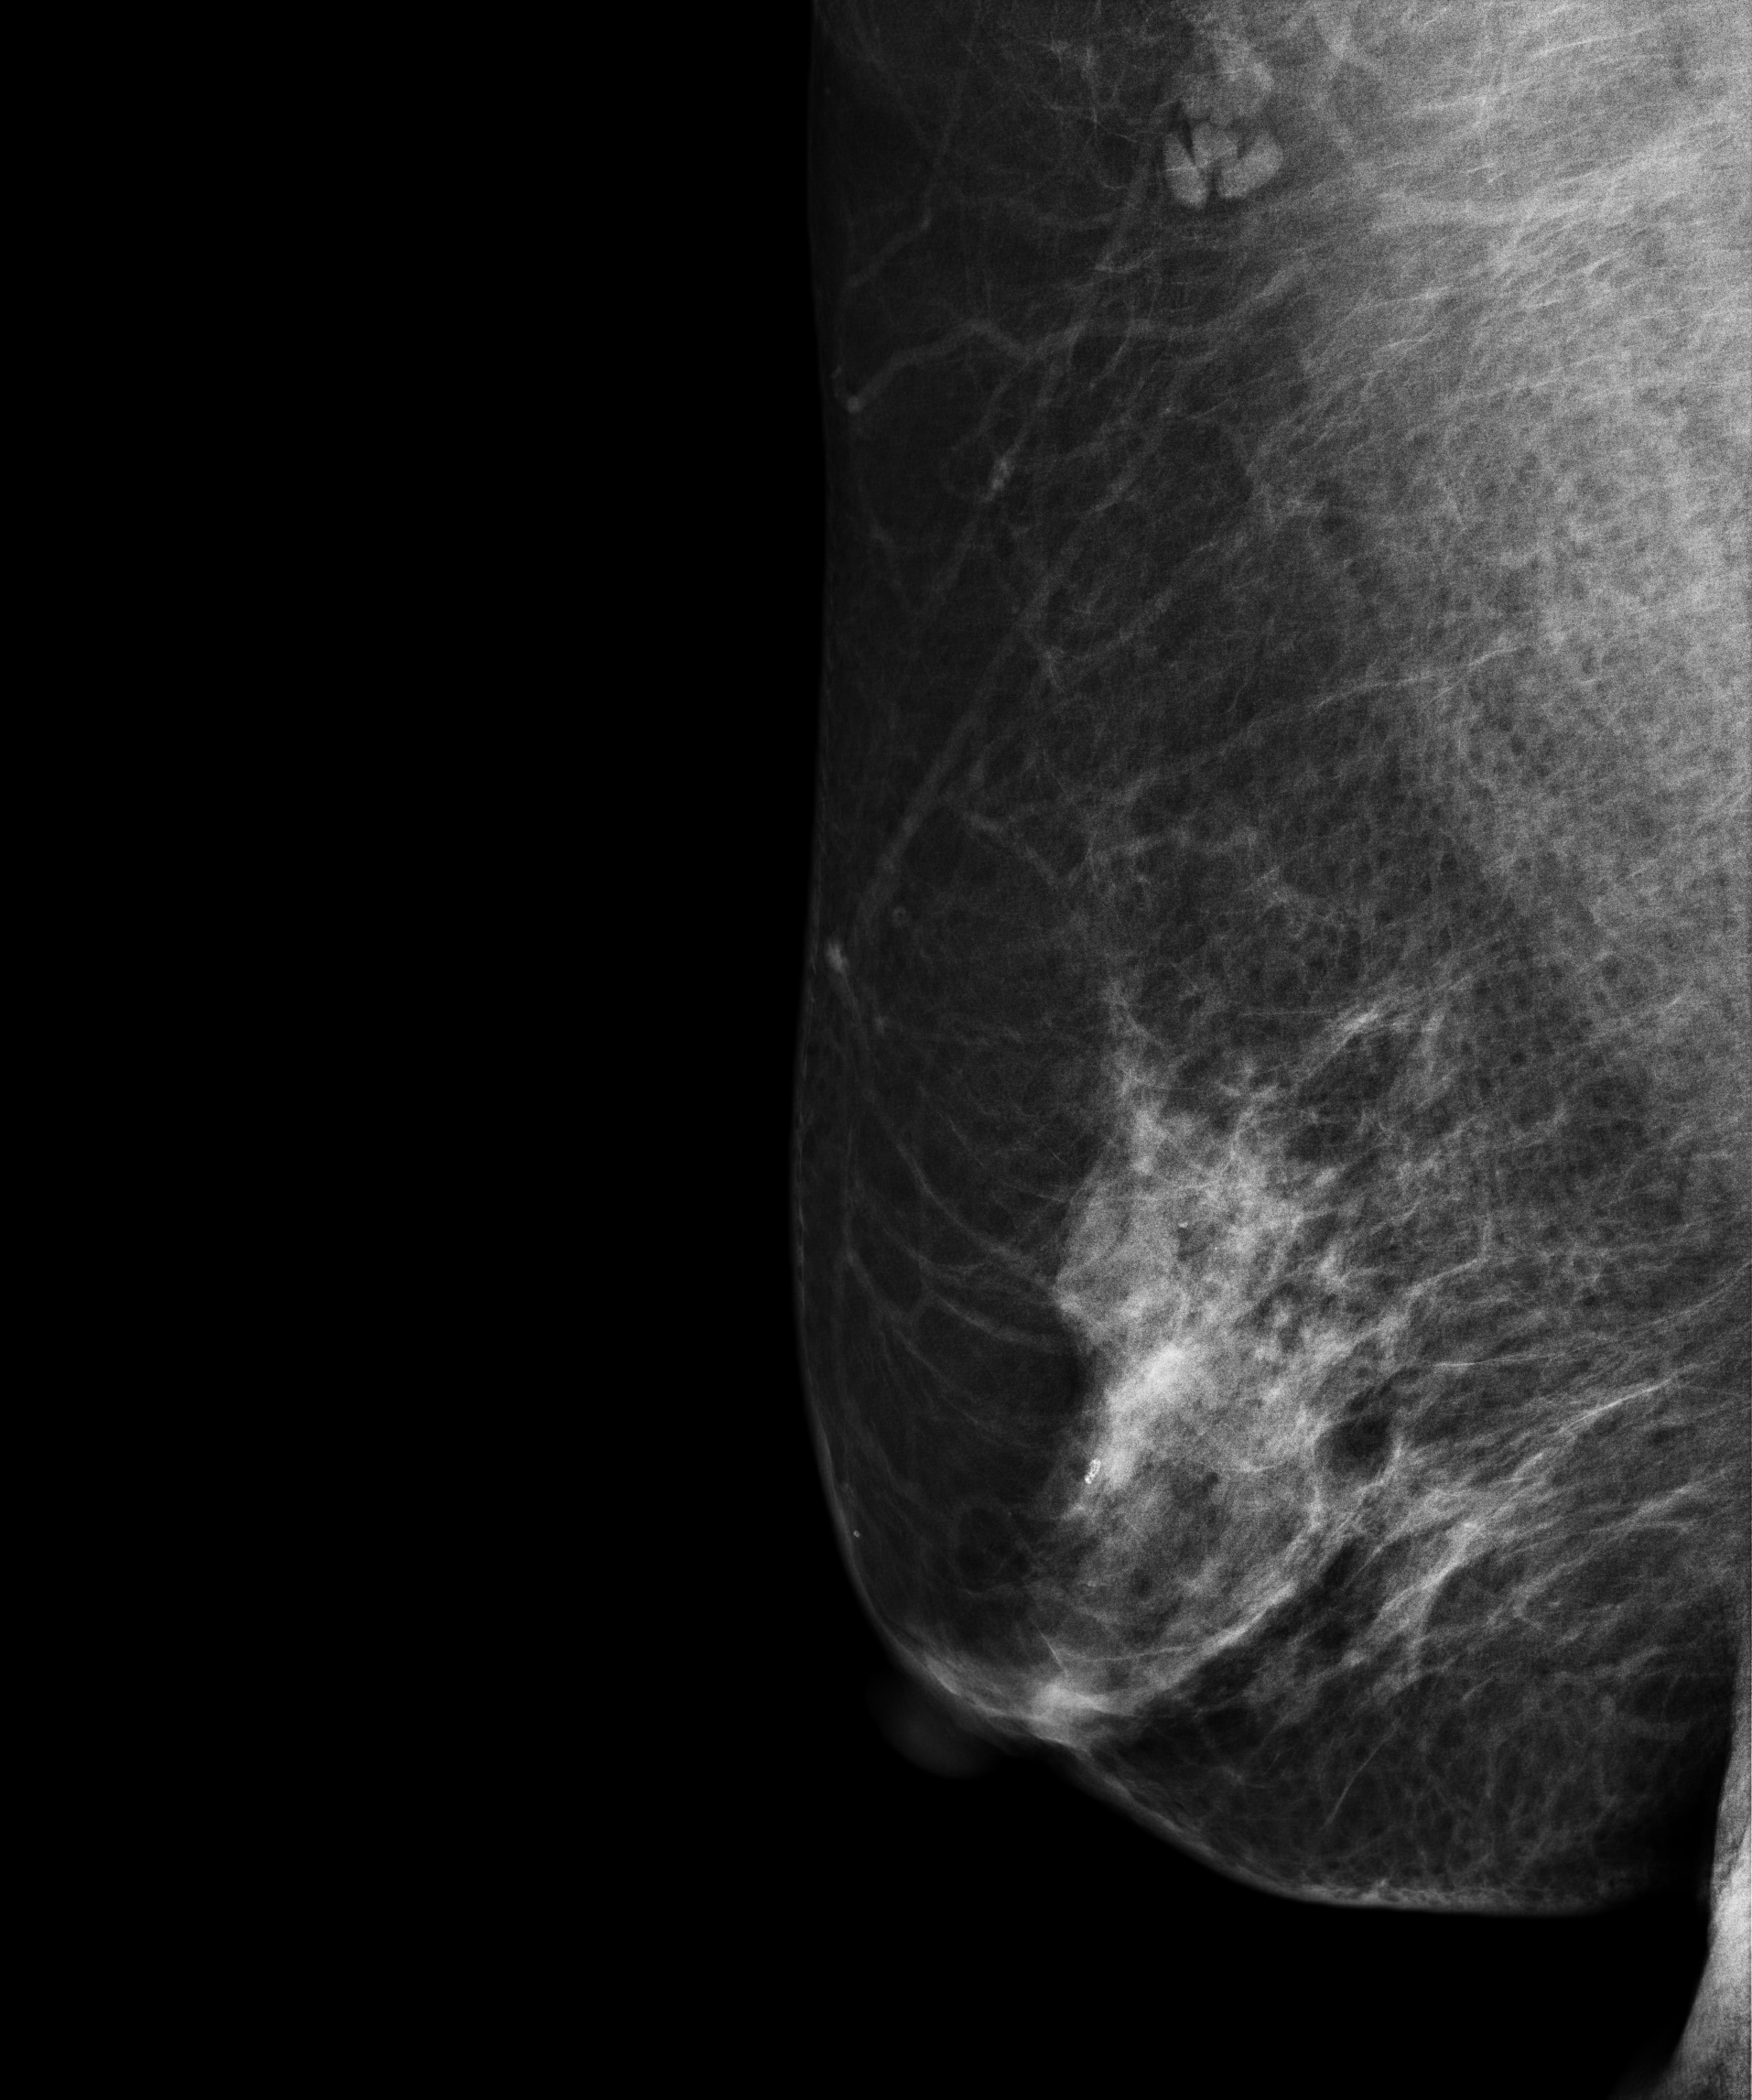
Right-breast mammogram, medio-lateral oblique. 50 y/o patient.
Contralateral breast — no documented abnormality on this side.